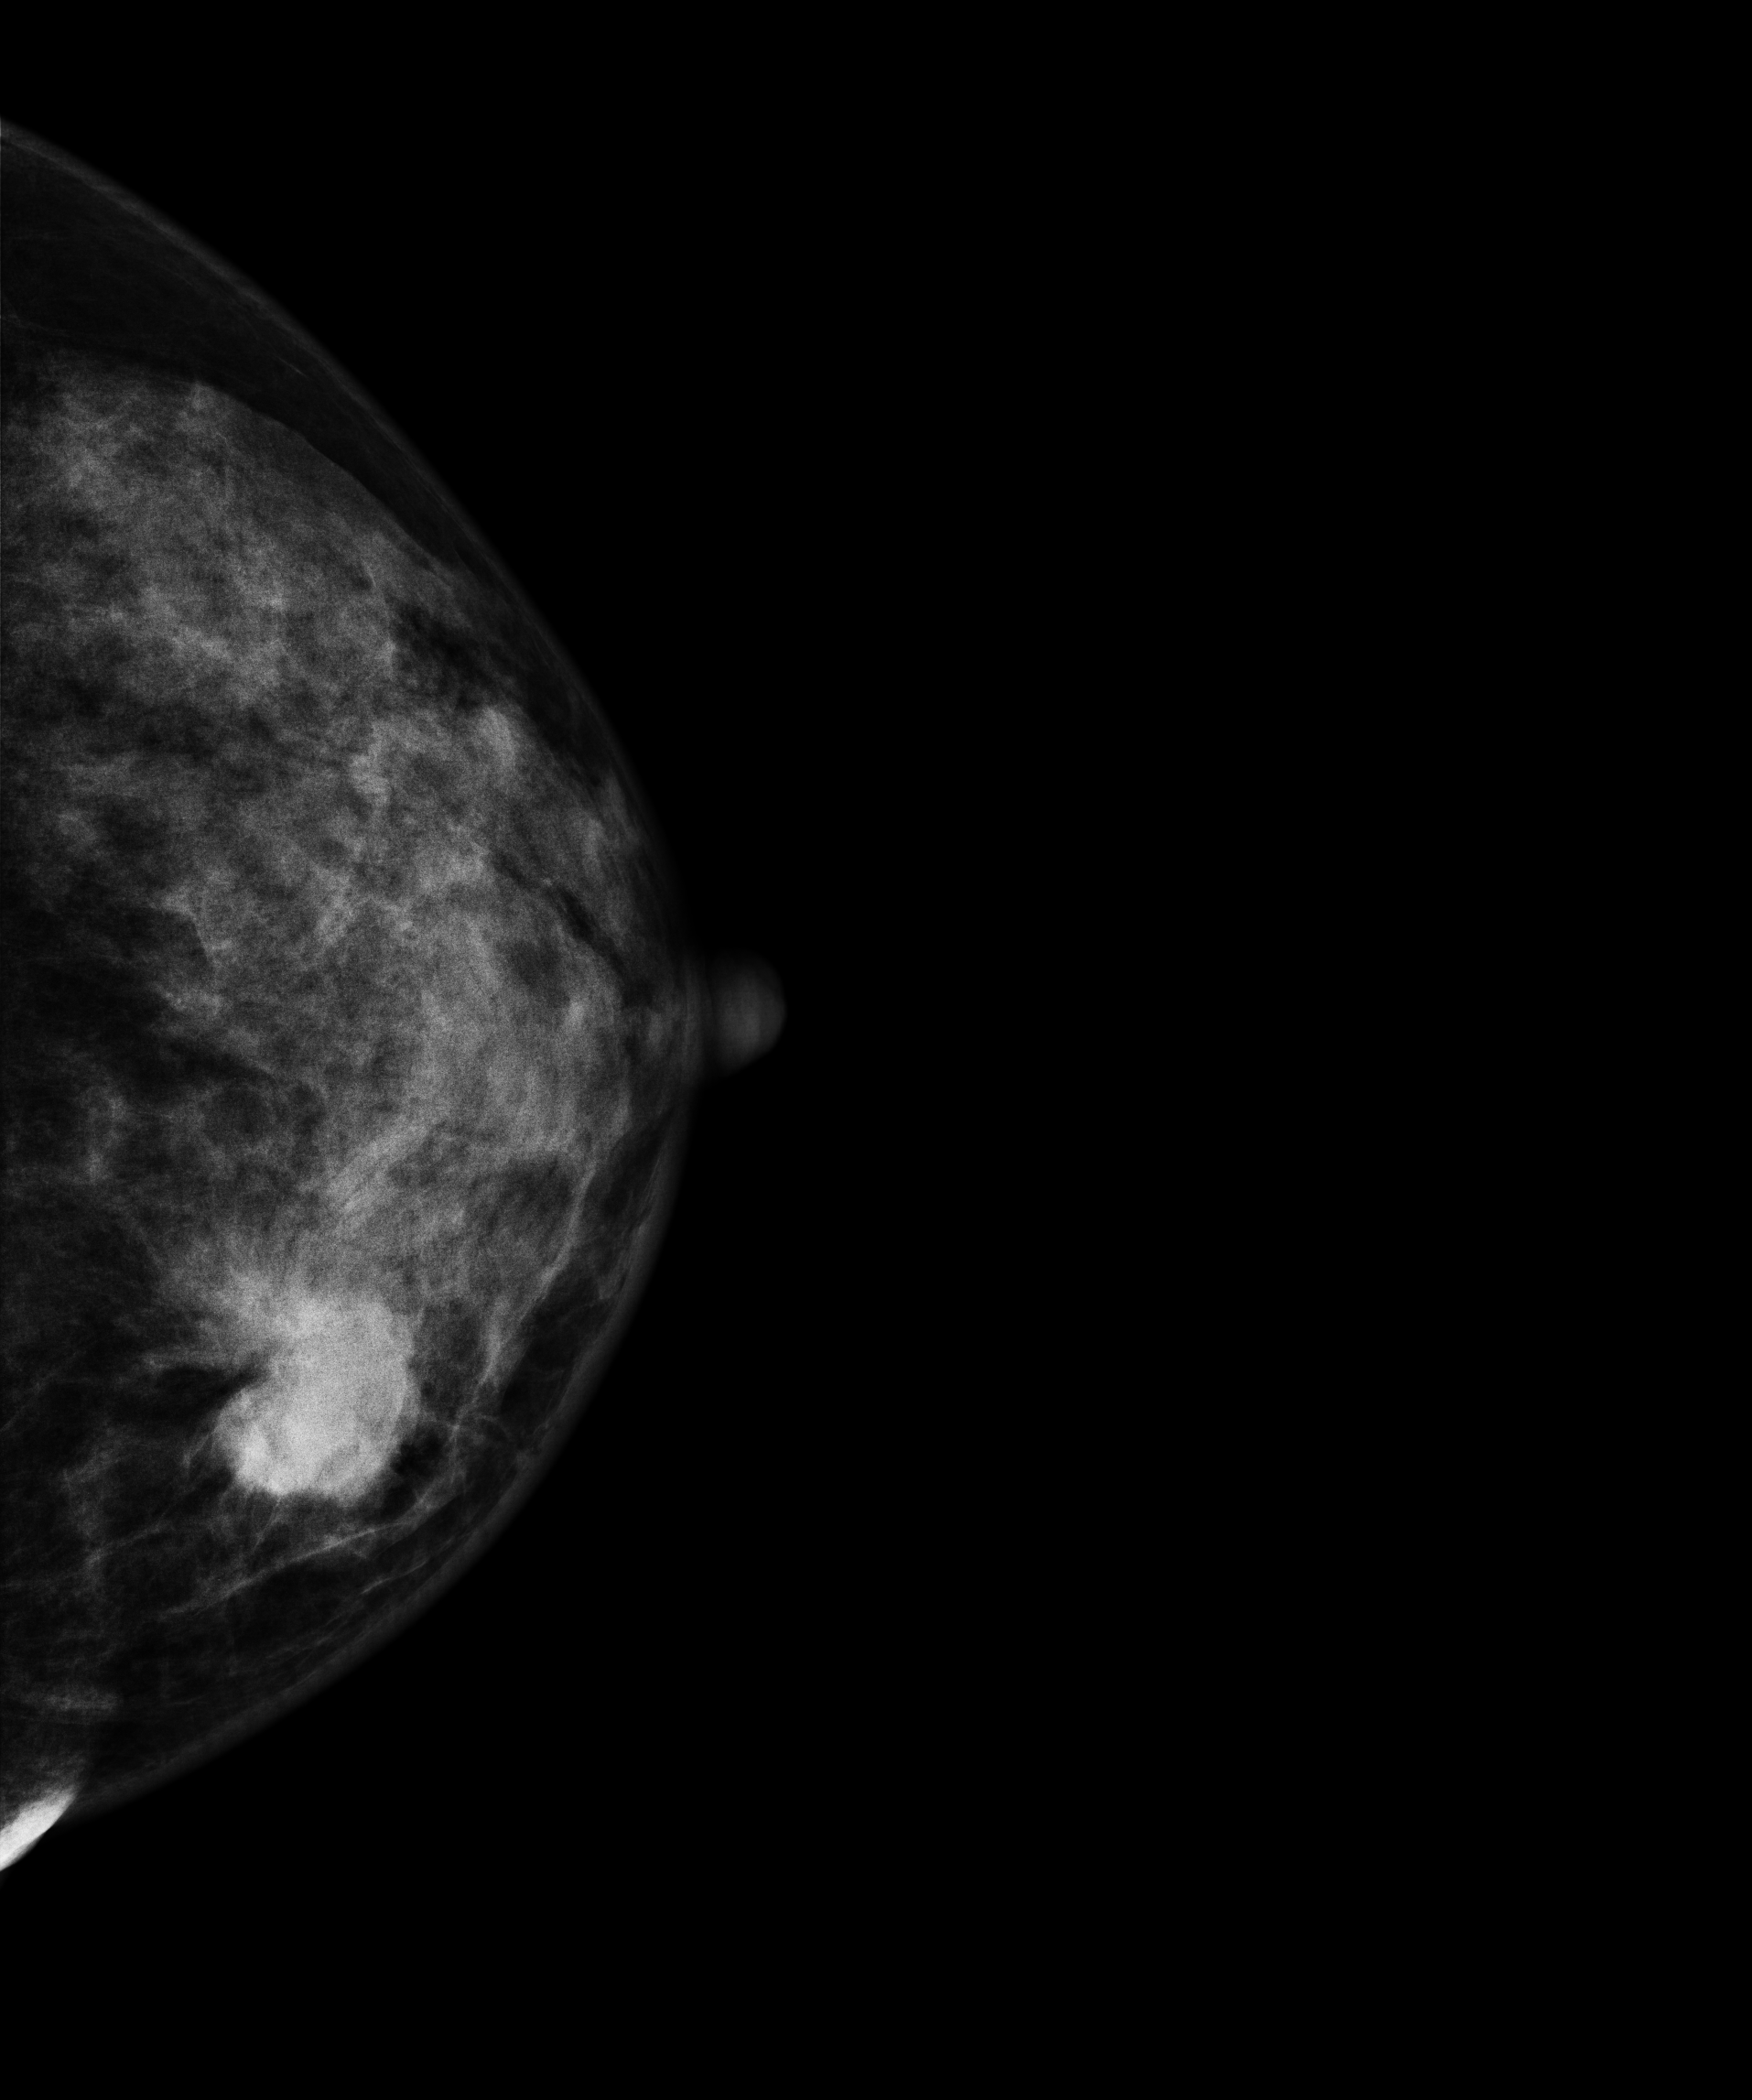
Mammogram, left breast, cranio-caudal view. 52 y/o patient.
This breast has a mass, histologically confirmed malignant.